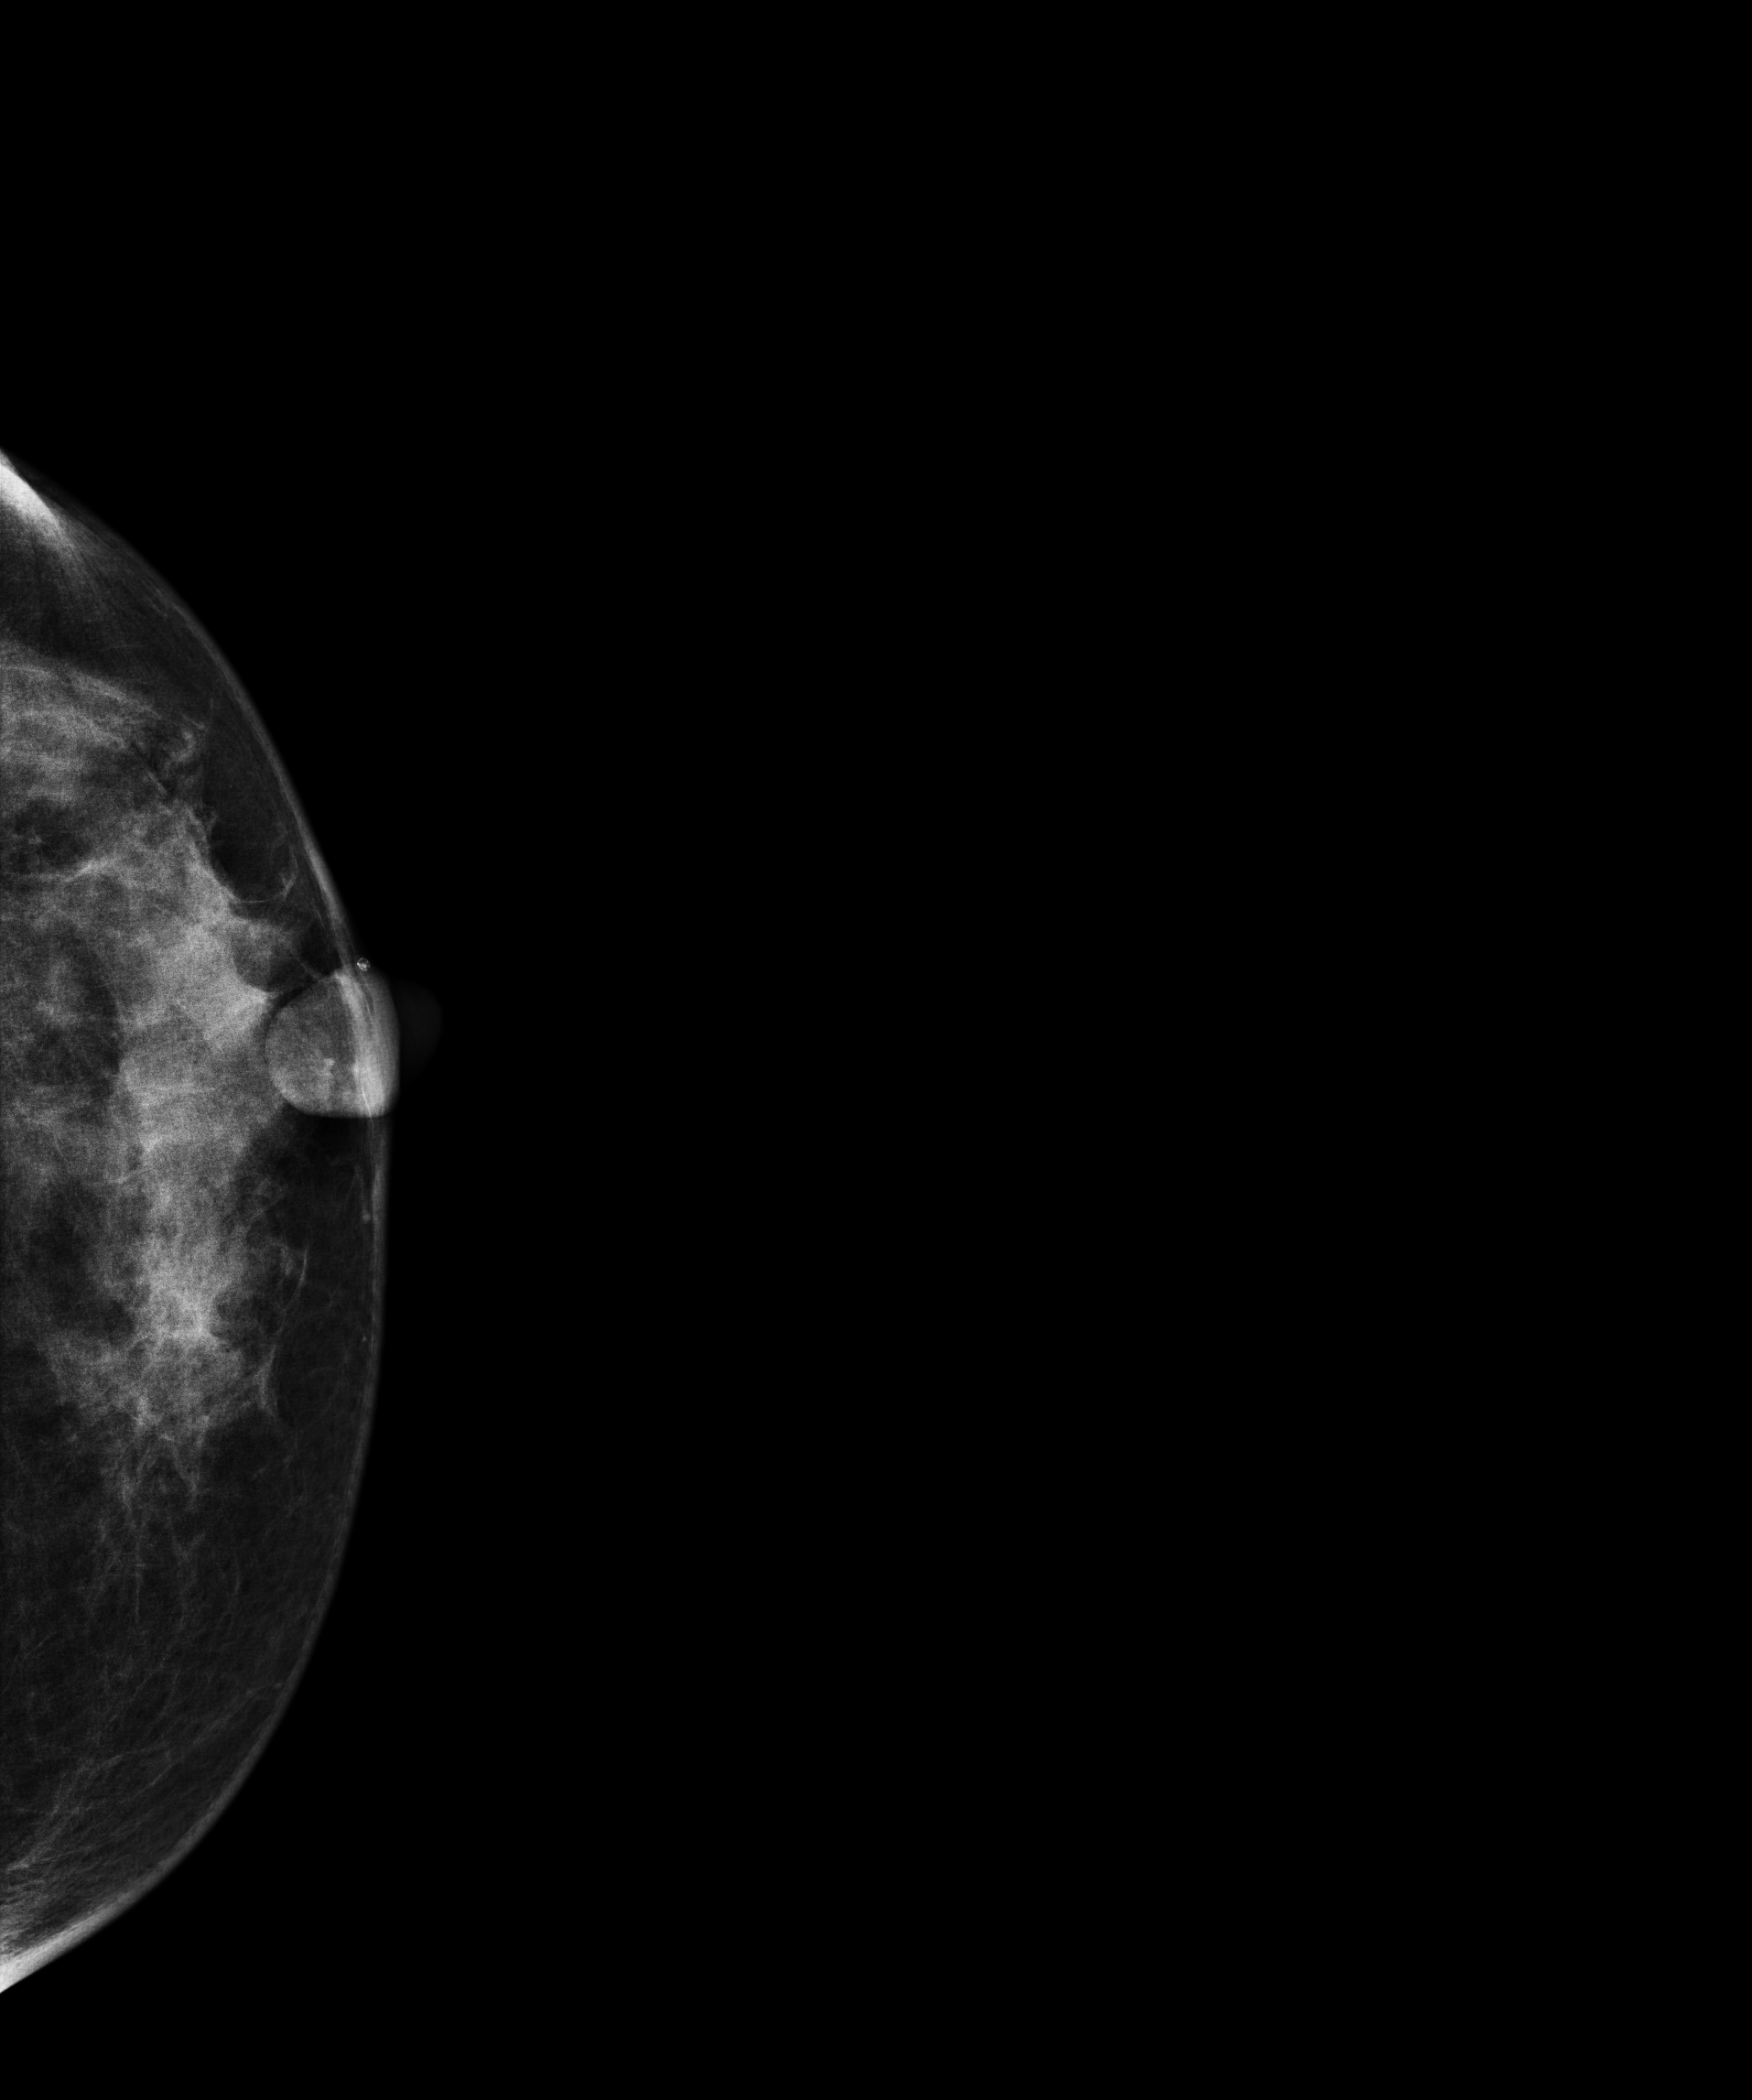
Mammogram — left cranio-caudal. 46 y/o patient.
This breast has a mass, biopsy-confirmed malignant.